Mammogram — right cranio-caudal. 61 y/o patient.
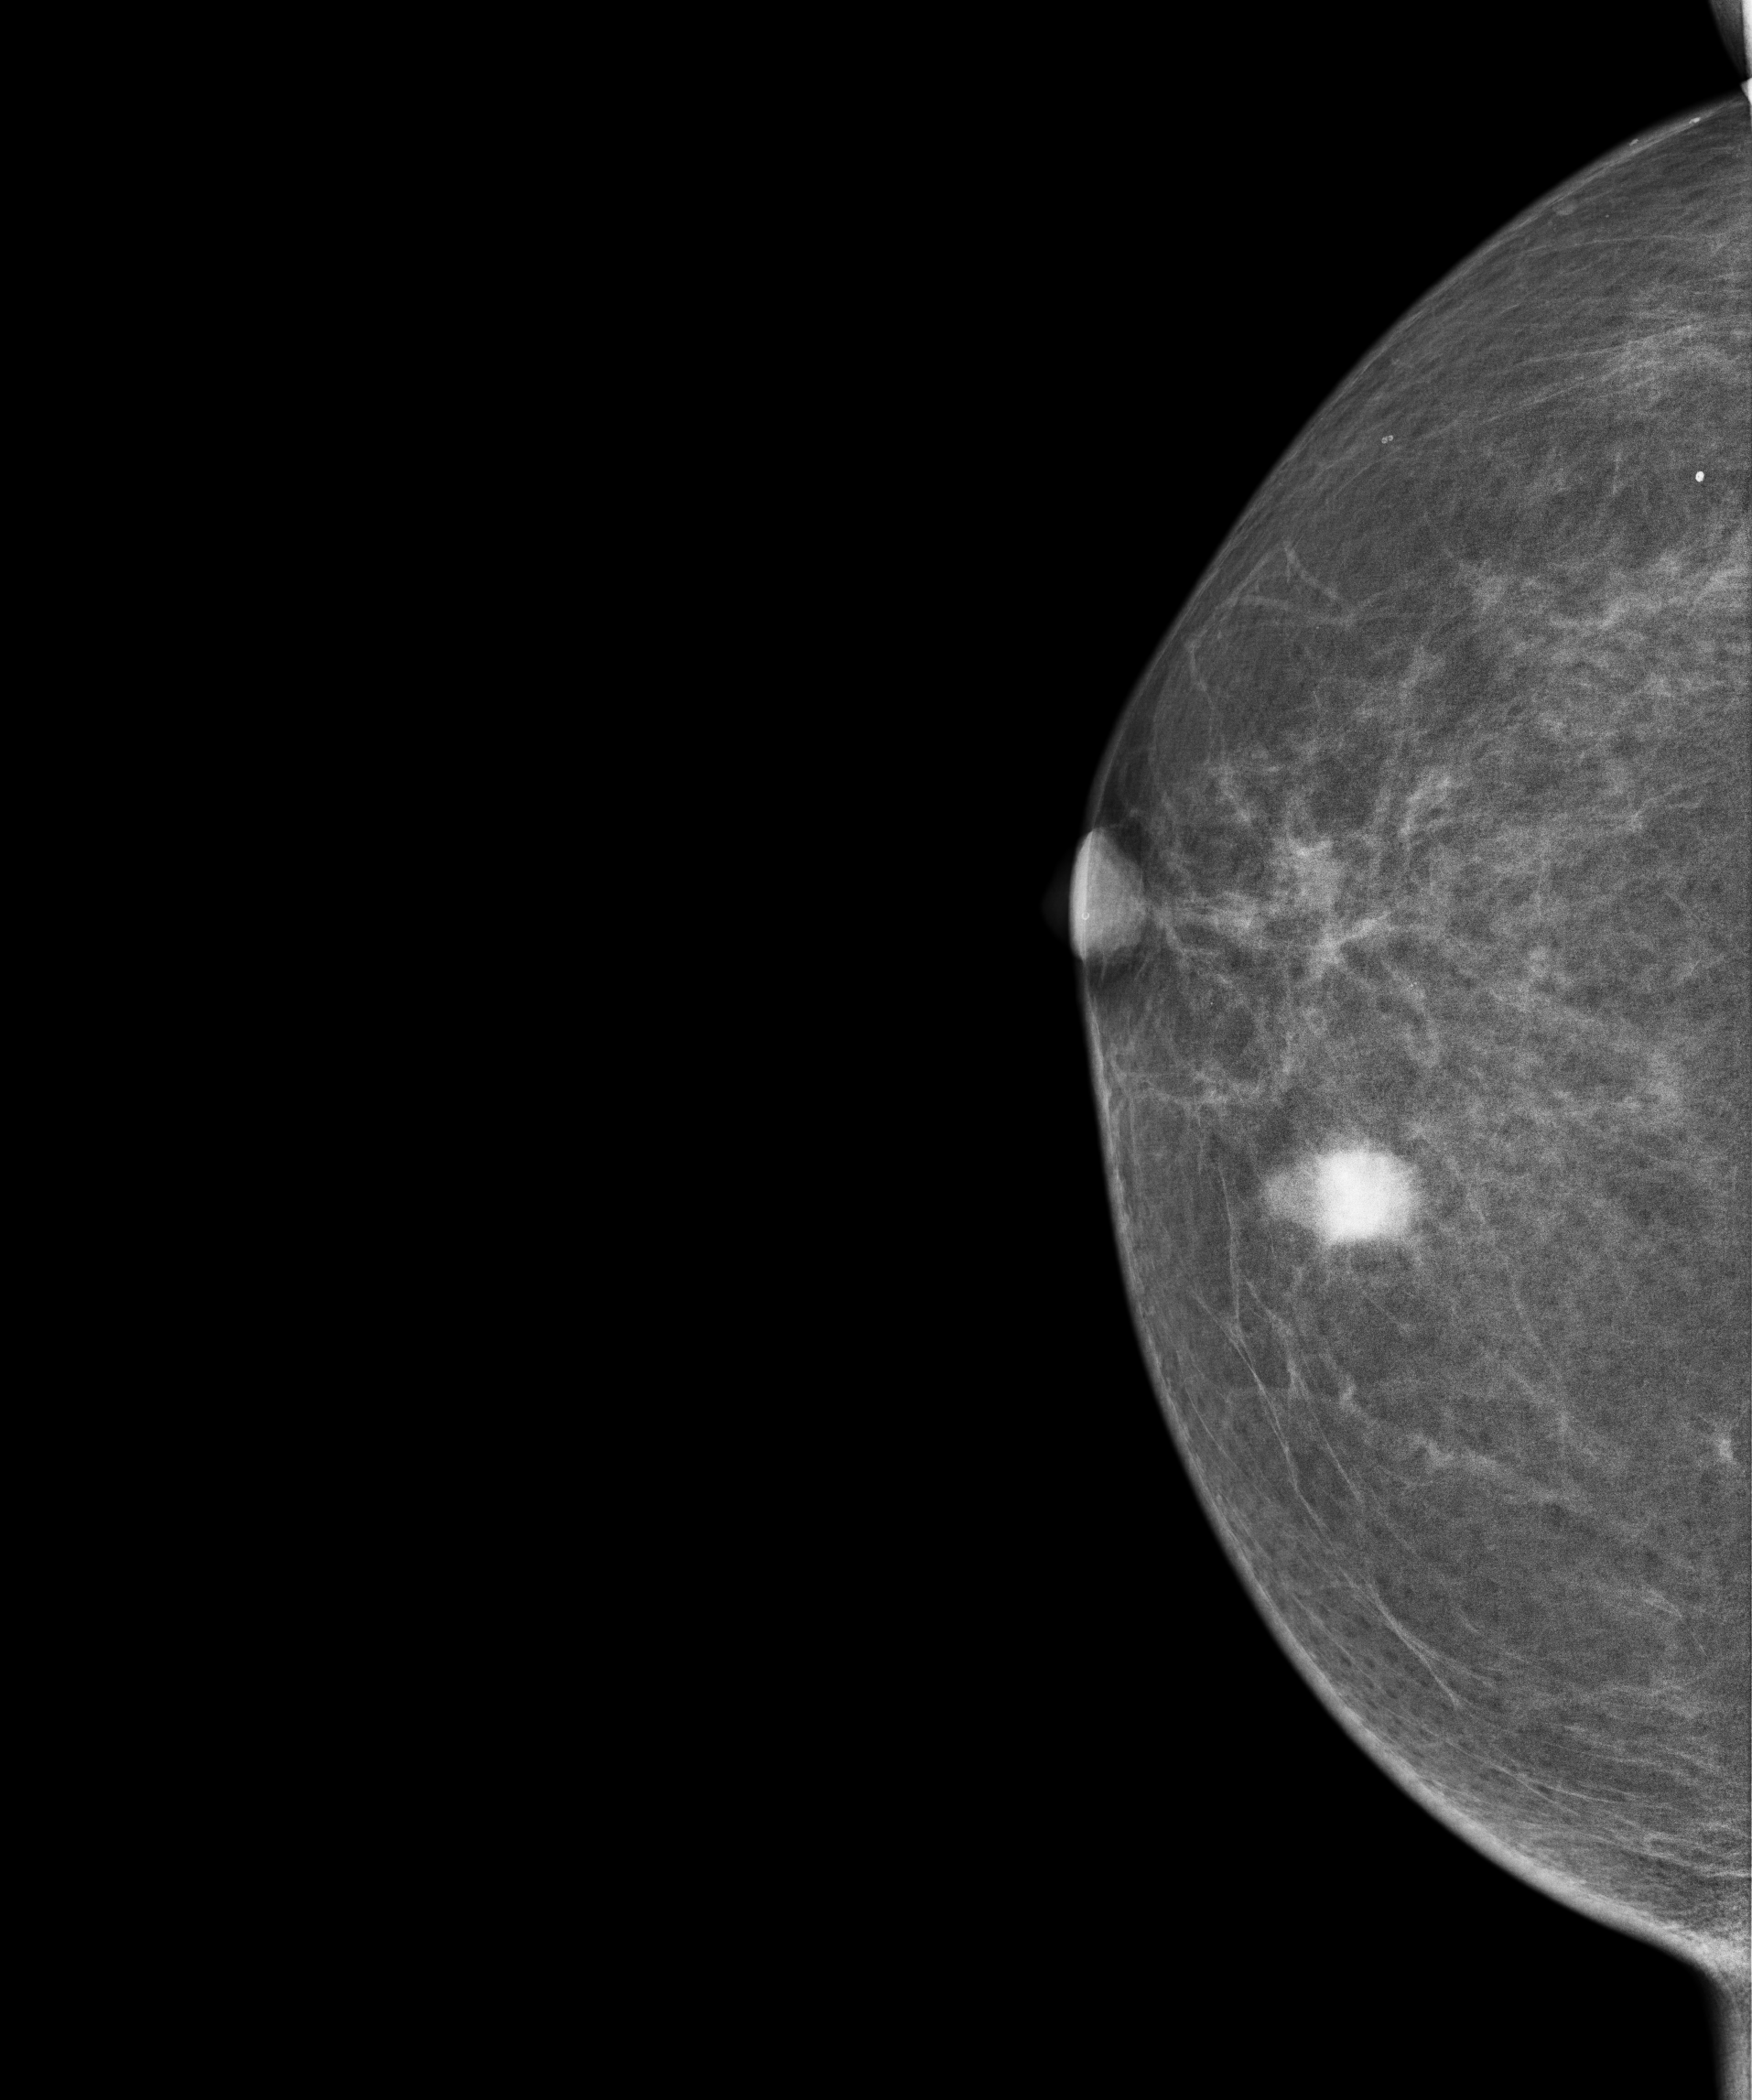
This breast has a mass, pathology-confirmed malignant. Molecular subtype: luminal B.